Digital mammography. Right breast, CC projection. 43 y/o patient.
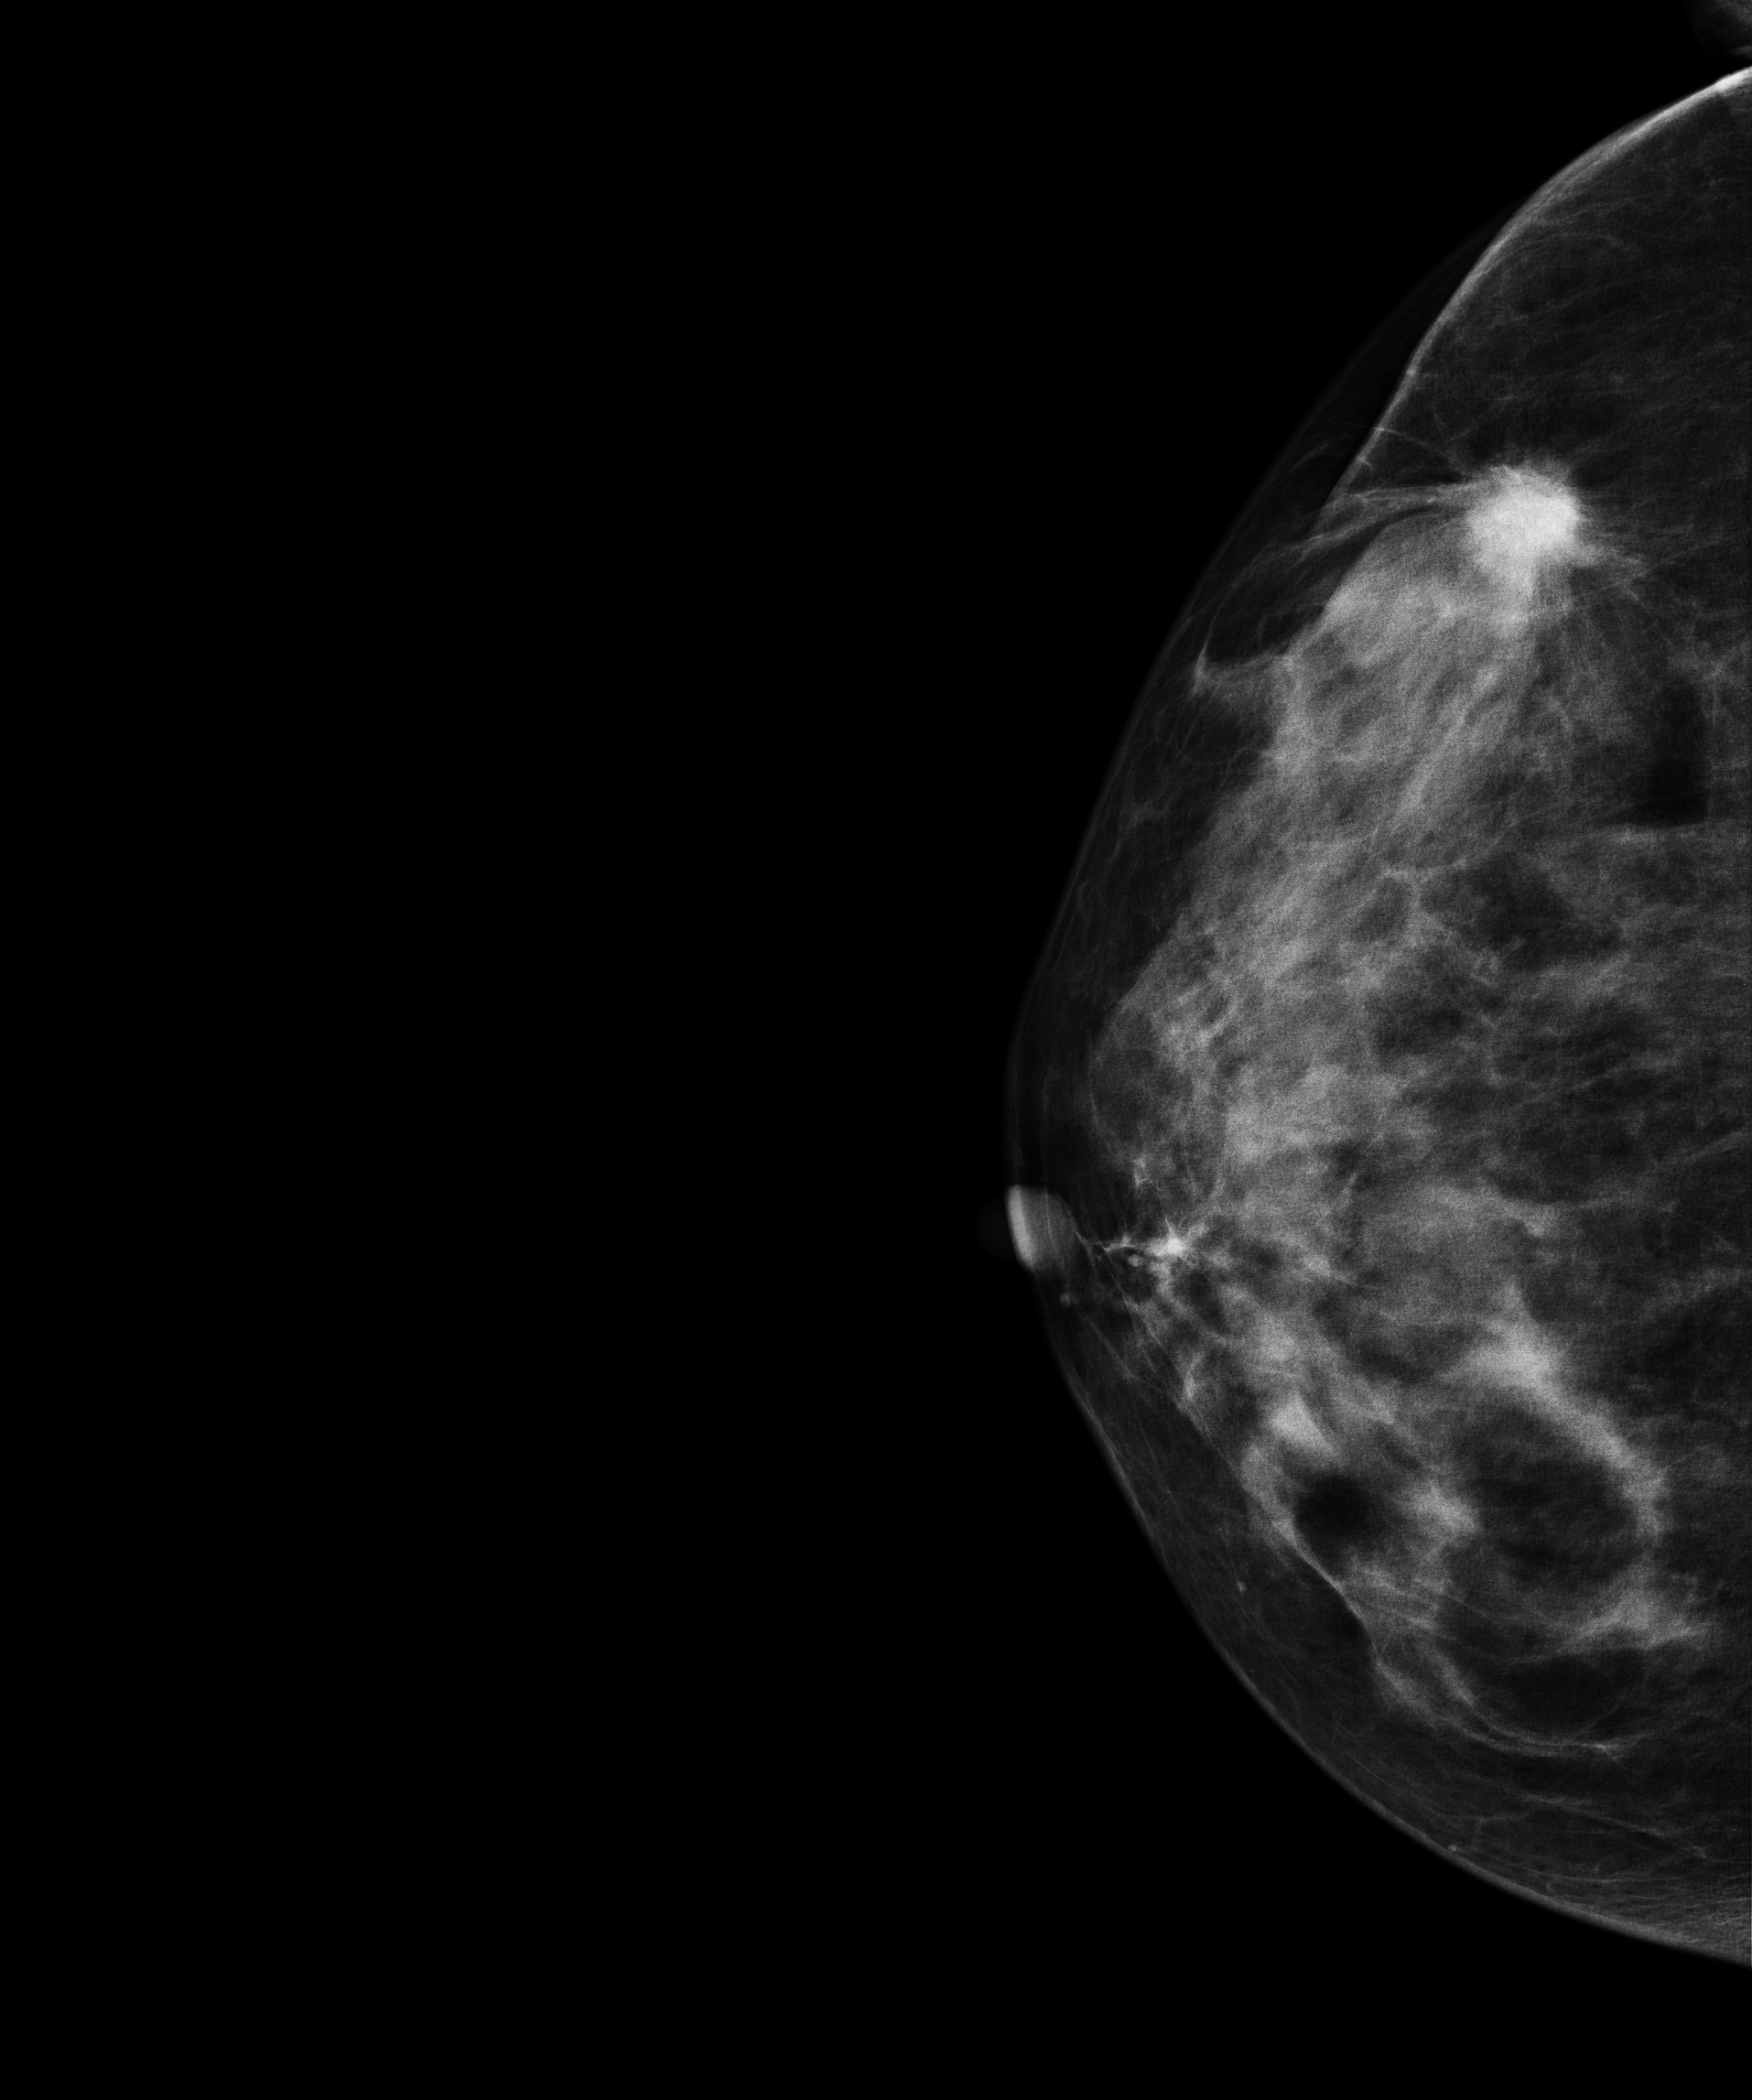
This breast has a mass, biopsy-confirmed malignant.